Mammogram, left breast, CC view. 31-year-old patient.
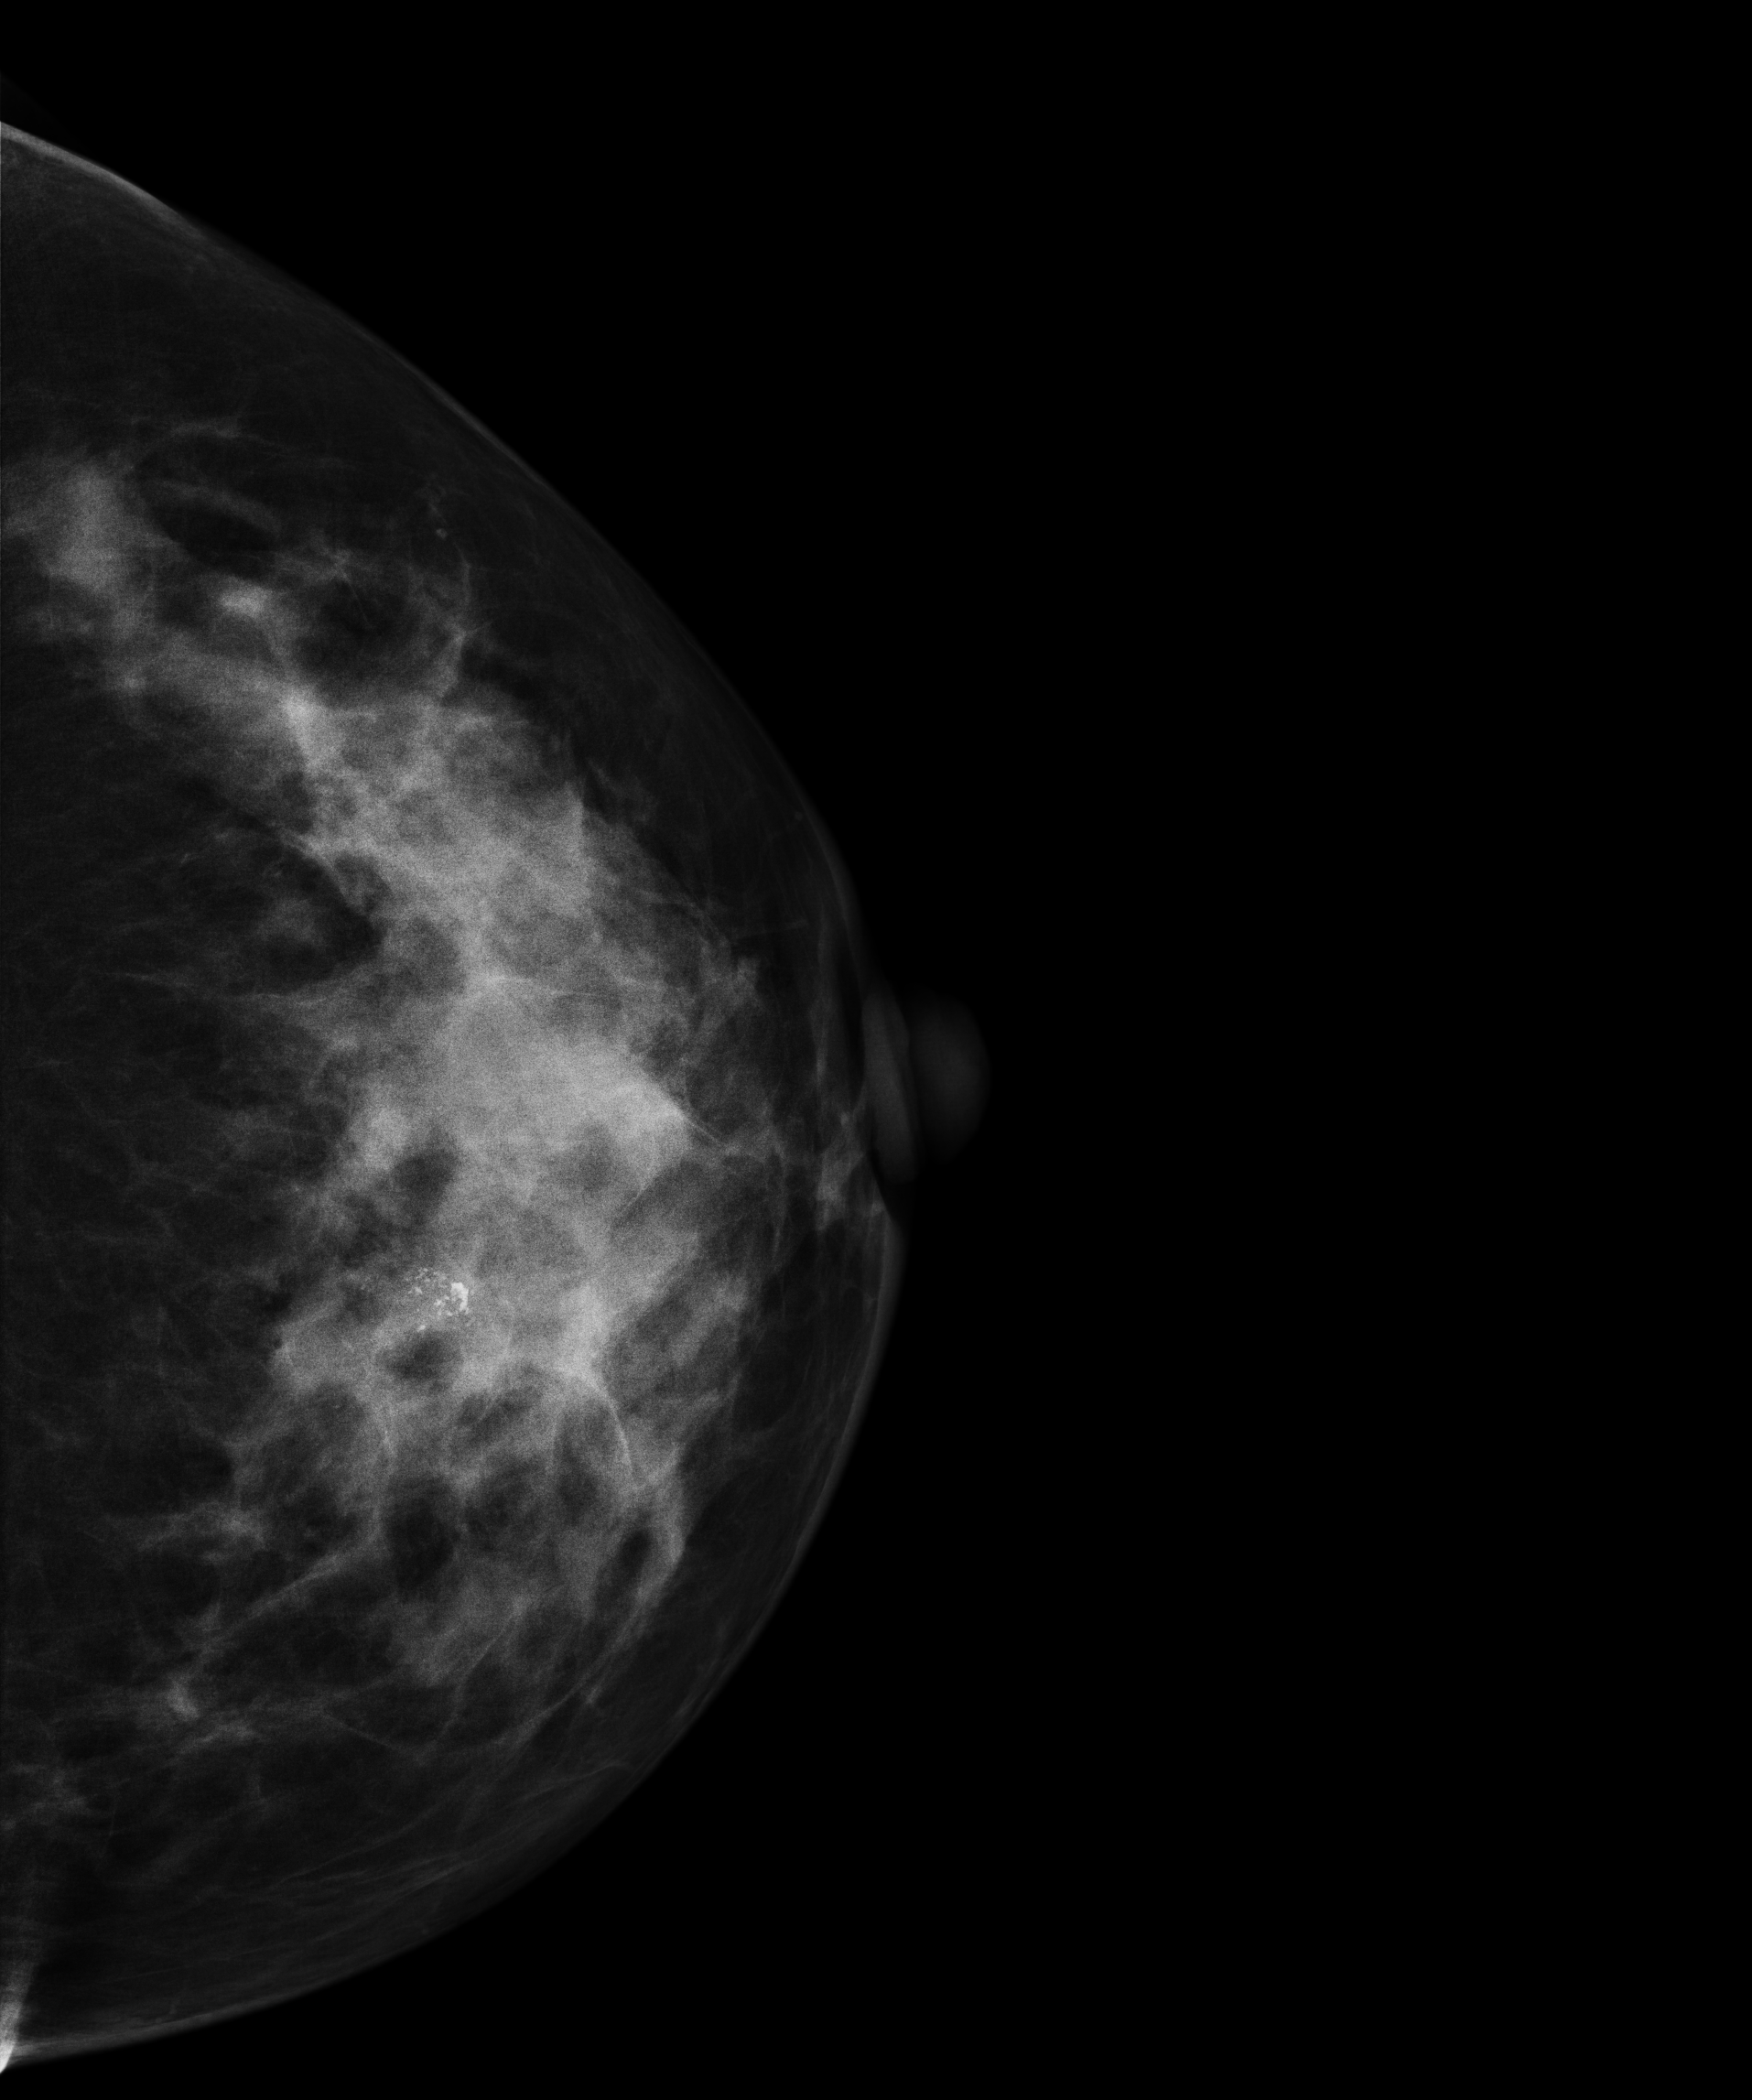
This breast has calcifications, histologically confirmed malignant.